Left-breast mammogram, medio-lateral oblique. Patient age 42.
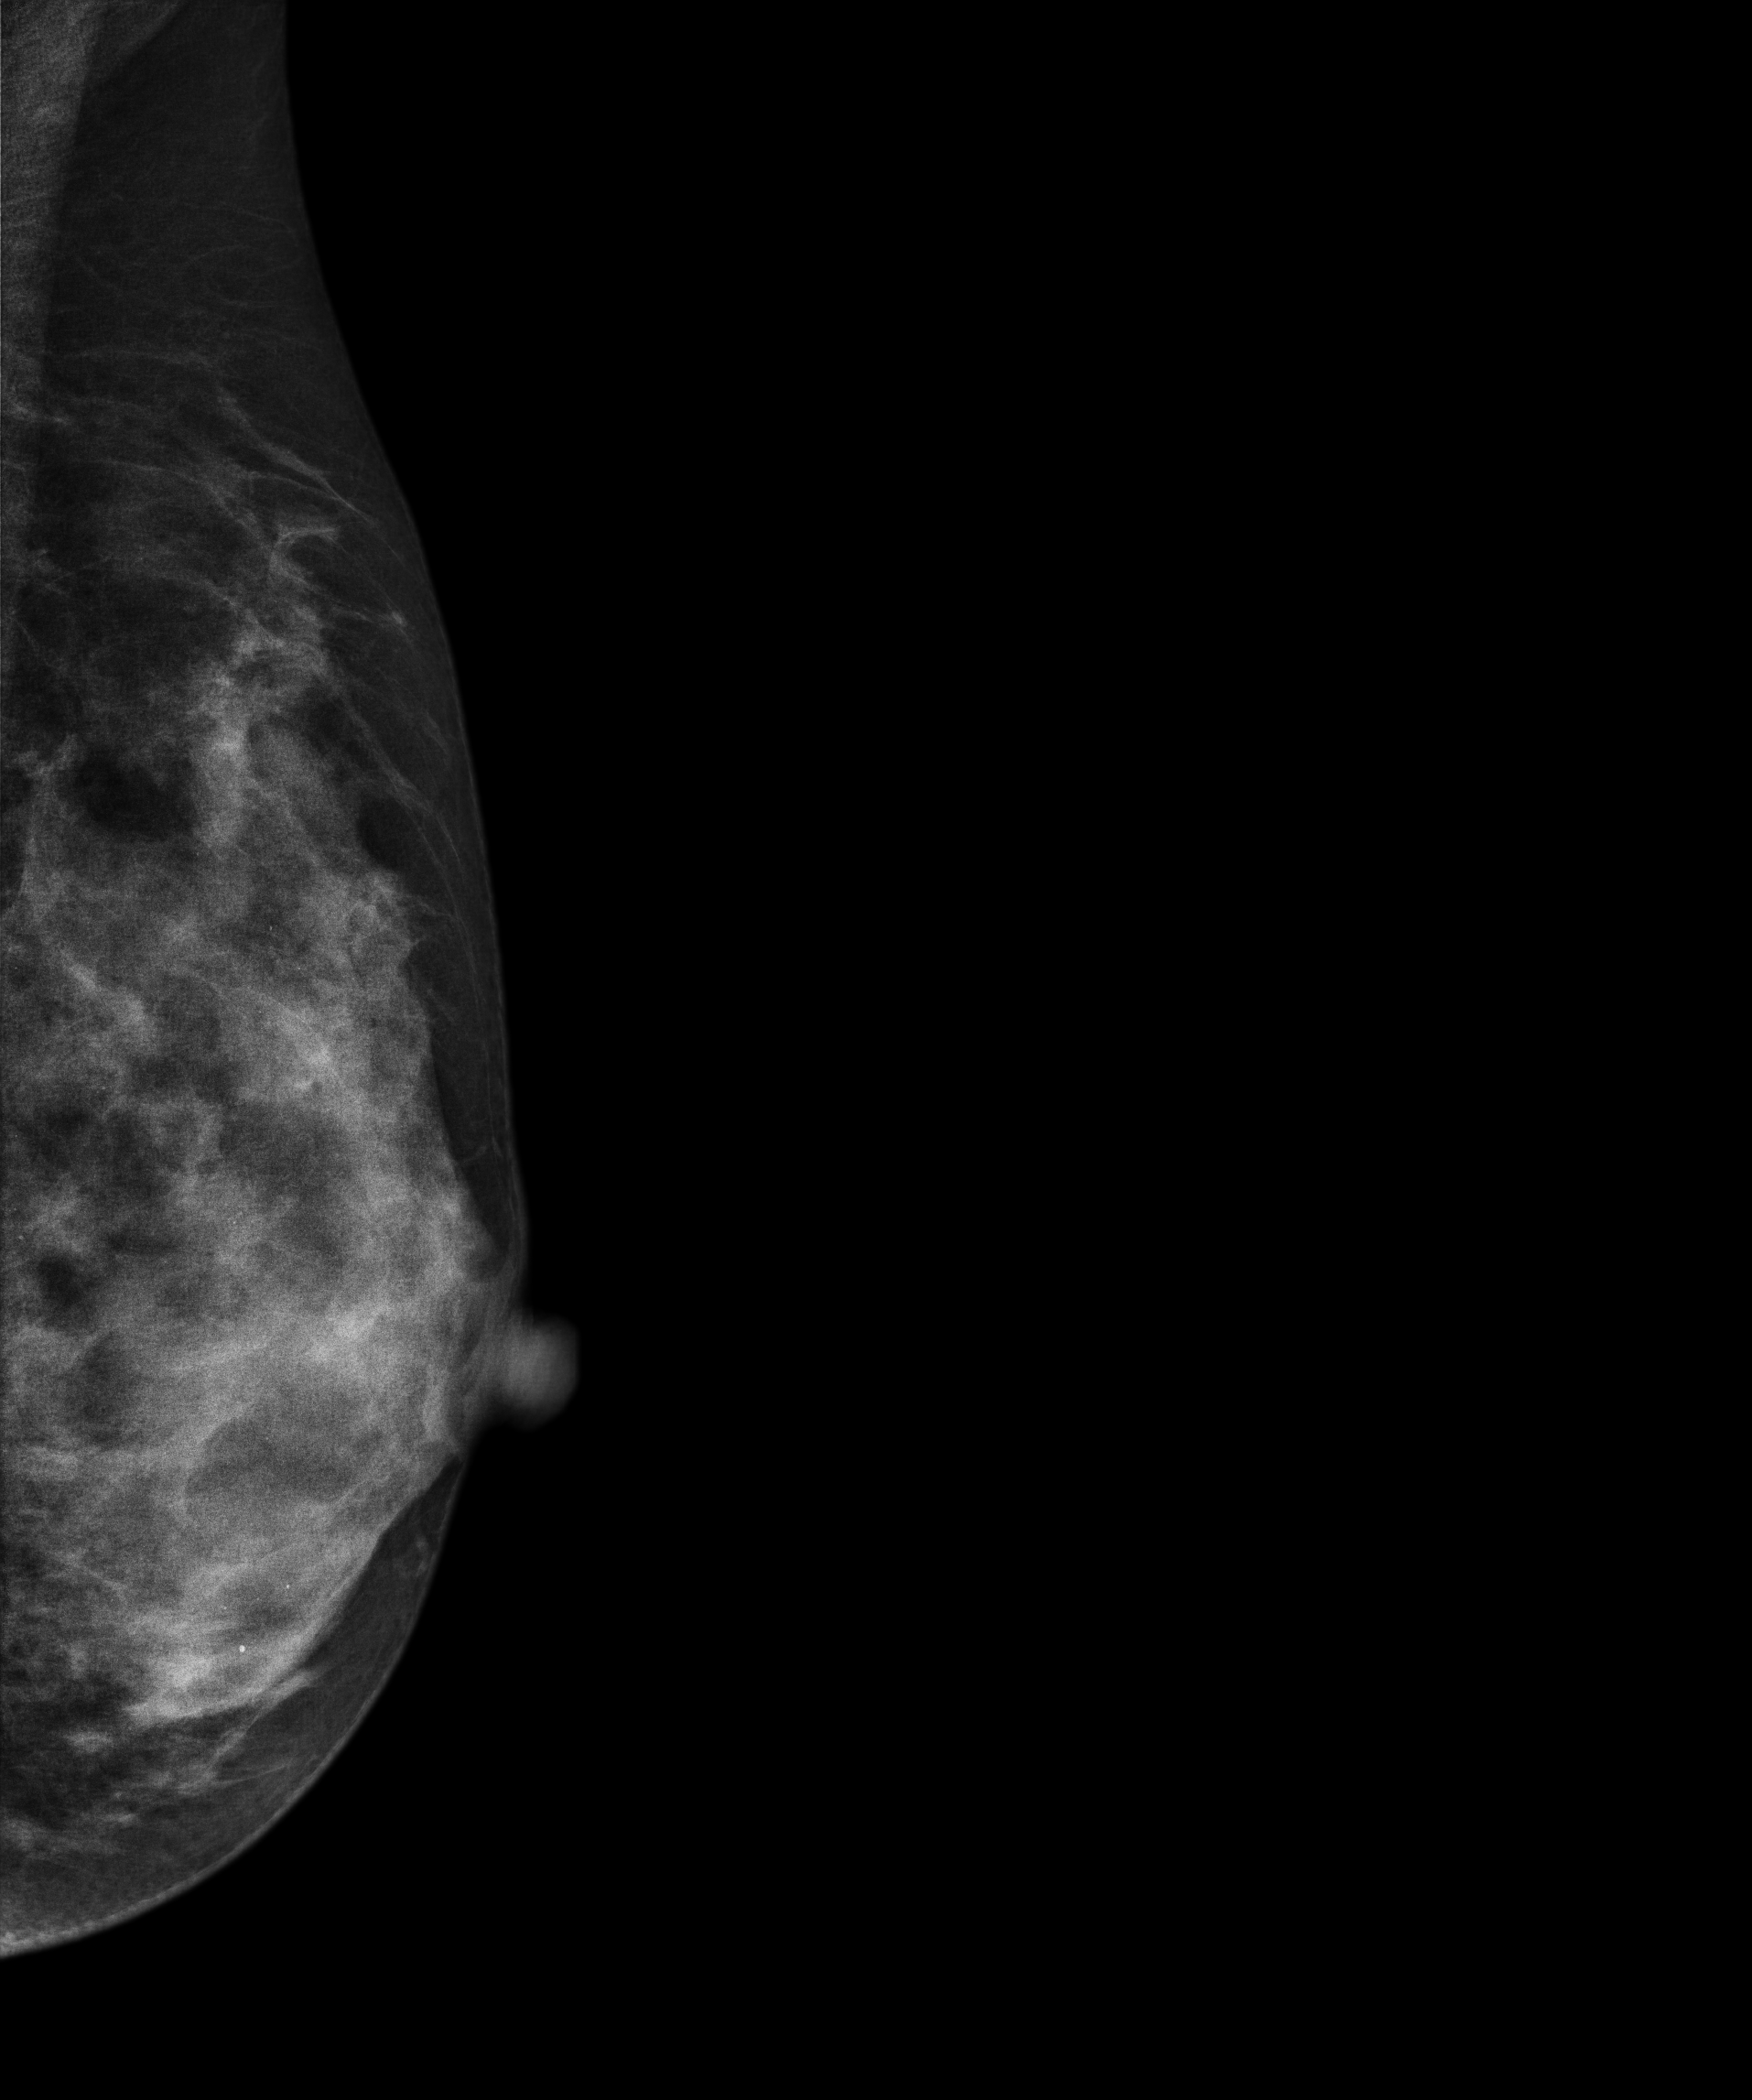
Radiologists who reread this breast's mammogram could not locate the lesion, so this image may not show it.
This breast has a mass and calcifications, histologically confirmed benign.